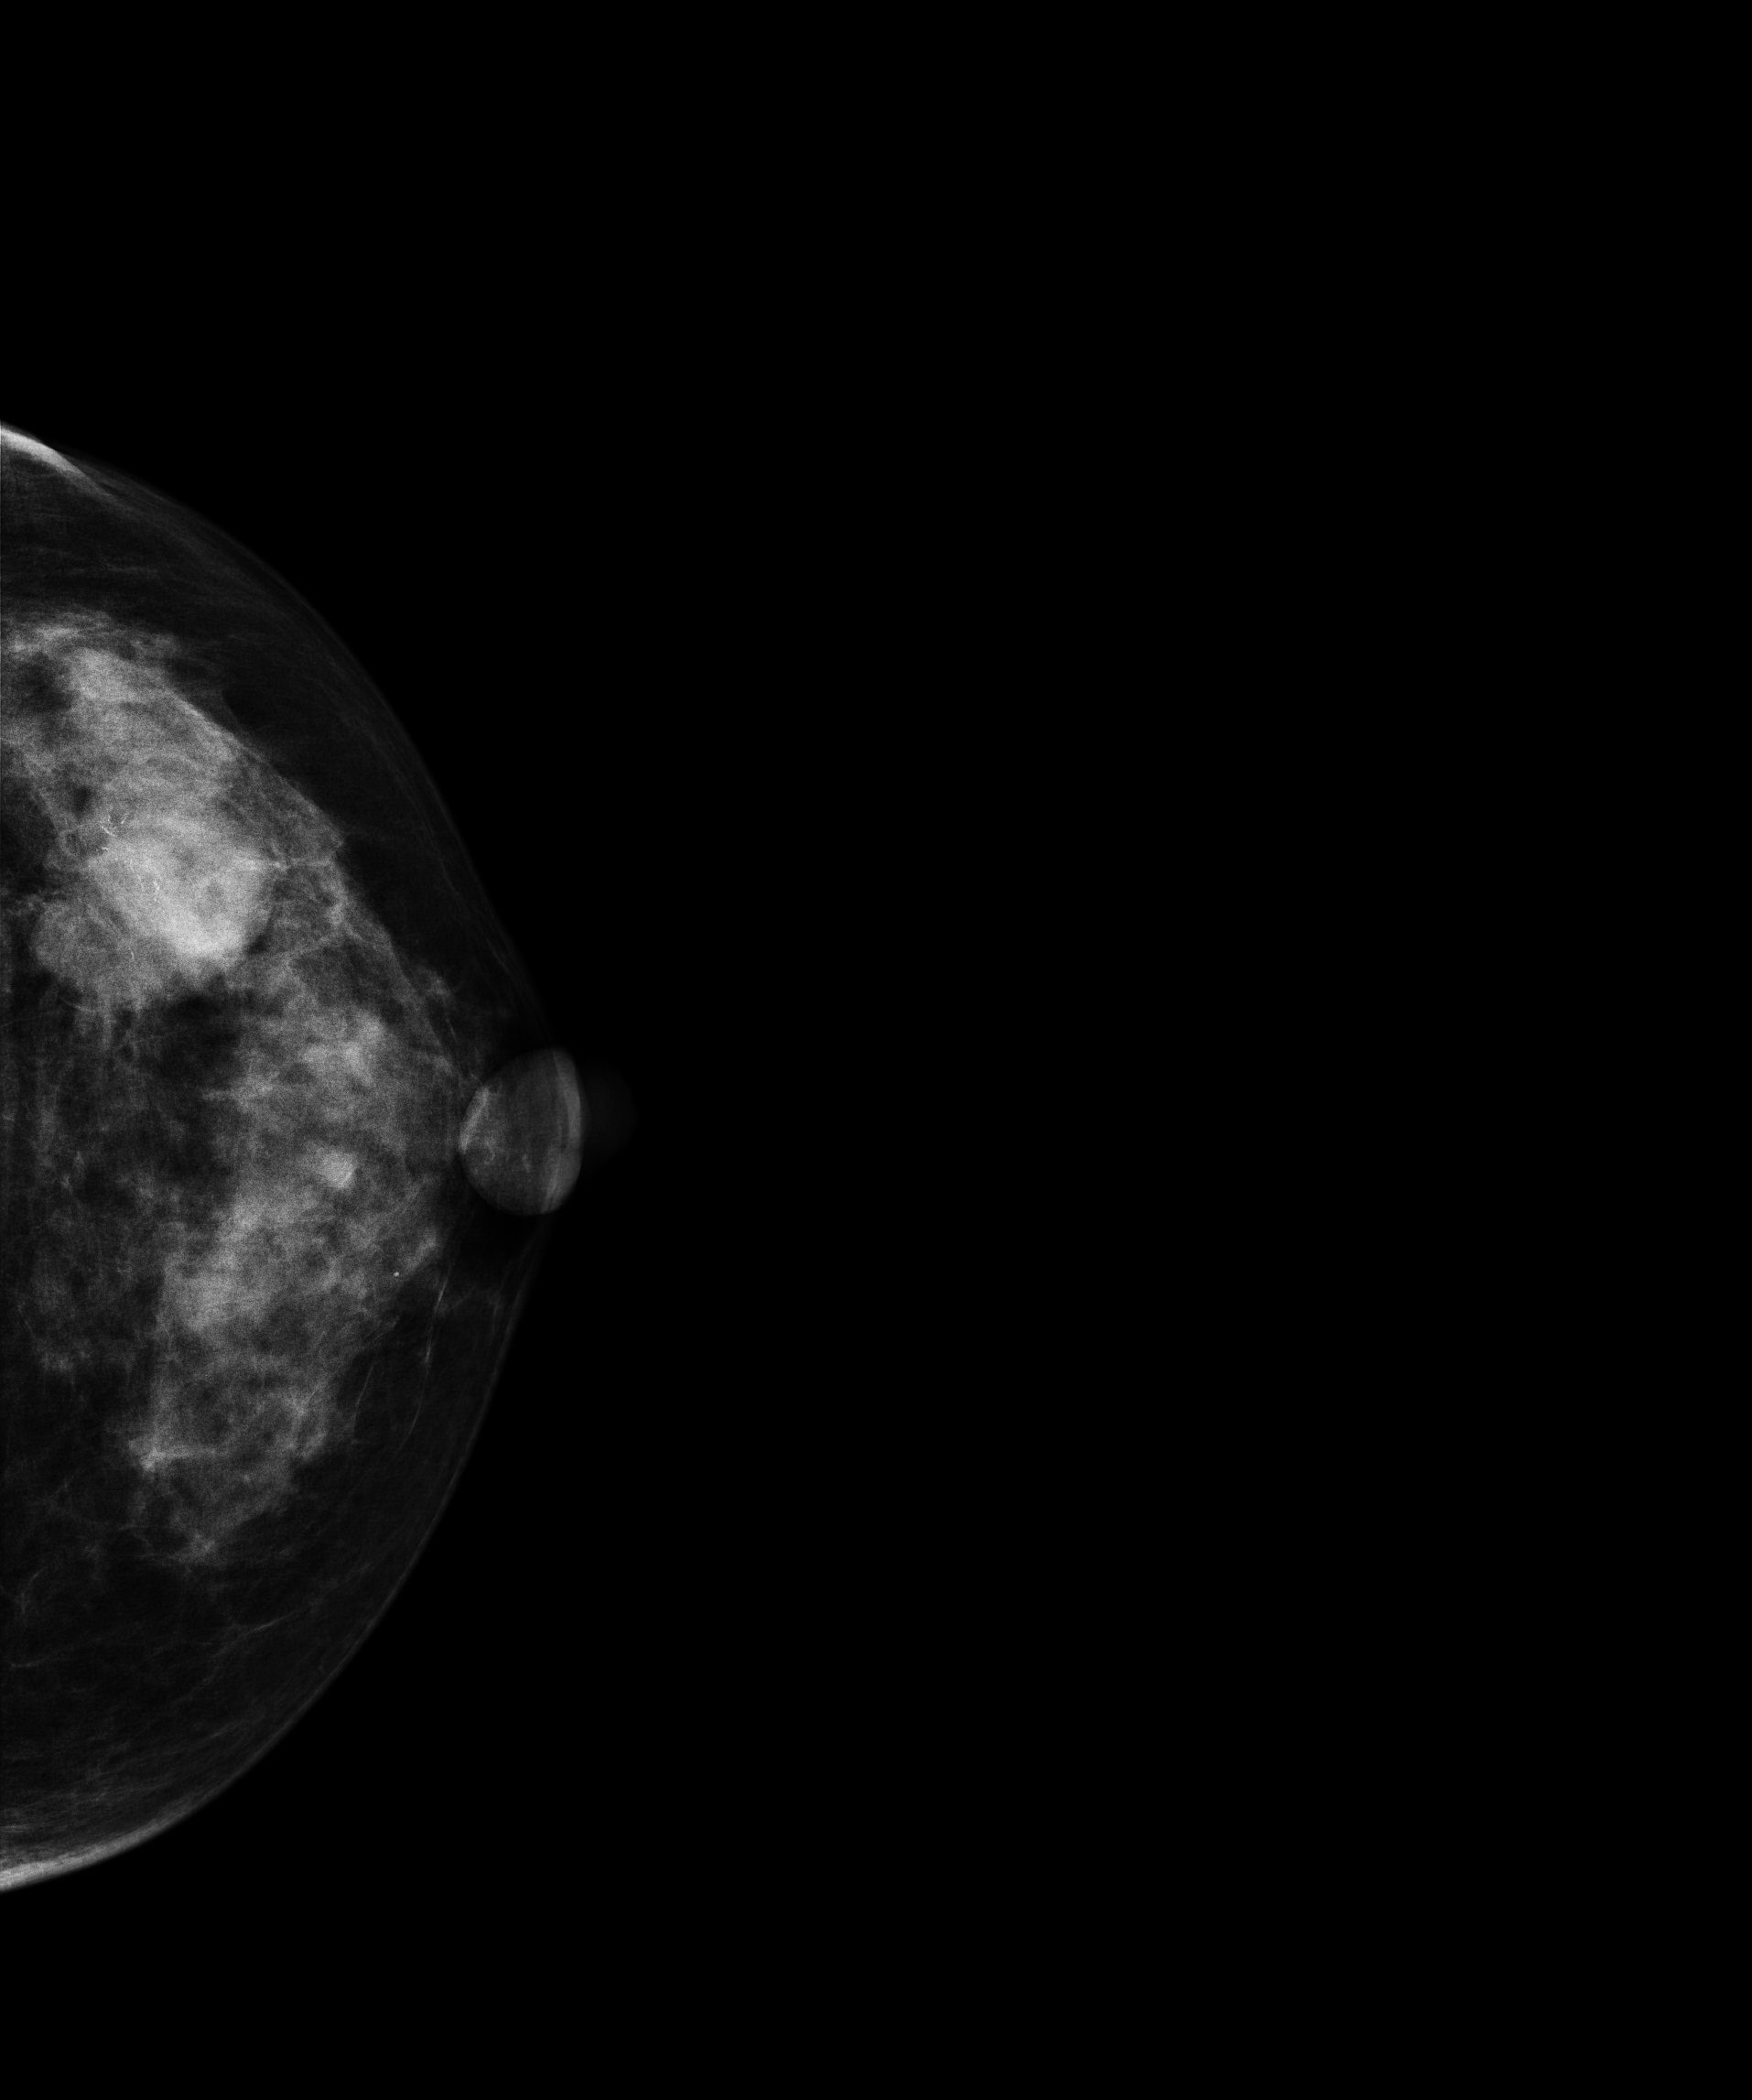
Mammogram, left breast, CC view. Patient age 48.
This breast has a mass and calcifications, histologically confirmed malignant. Molecular subtype: luminal B.